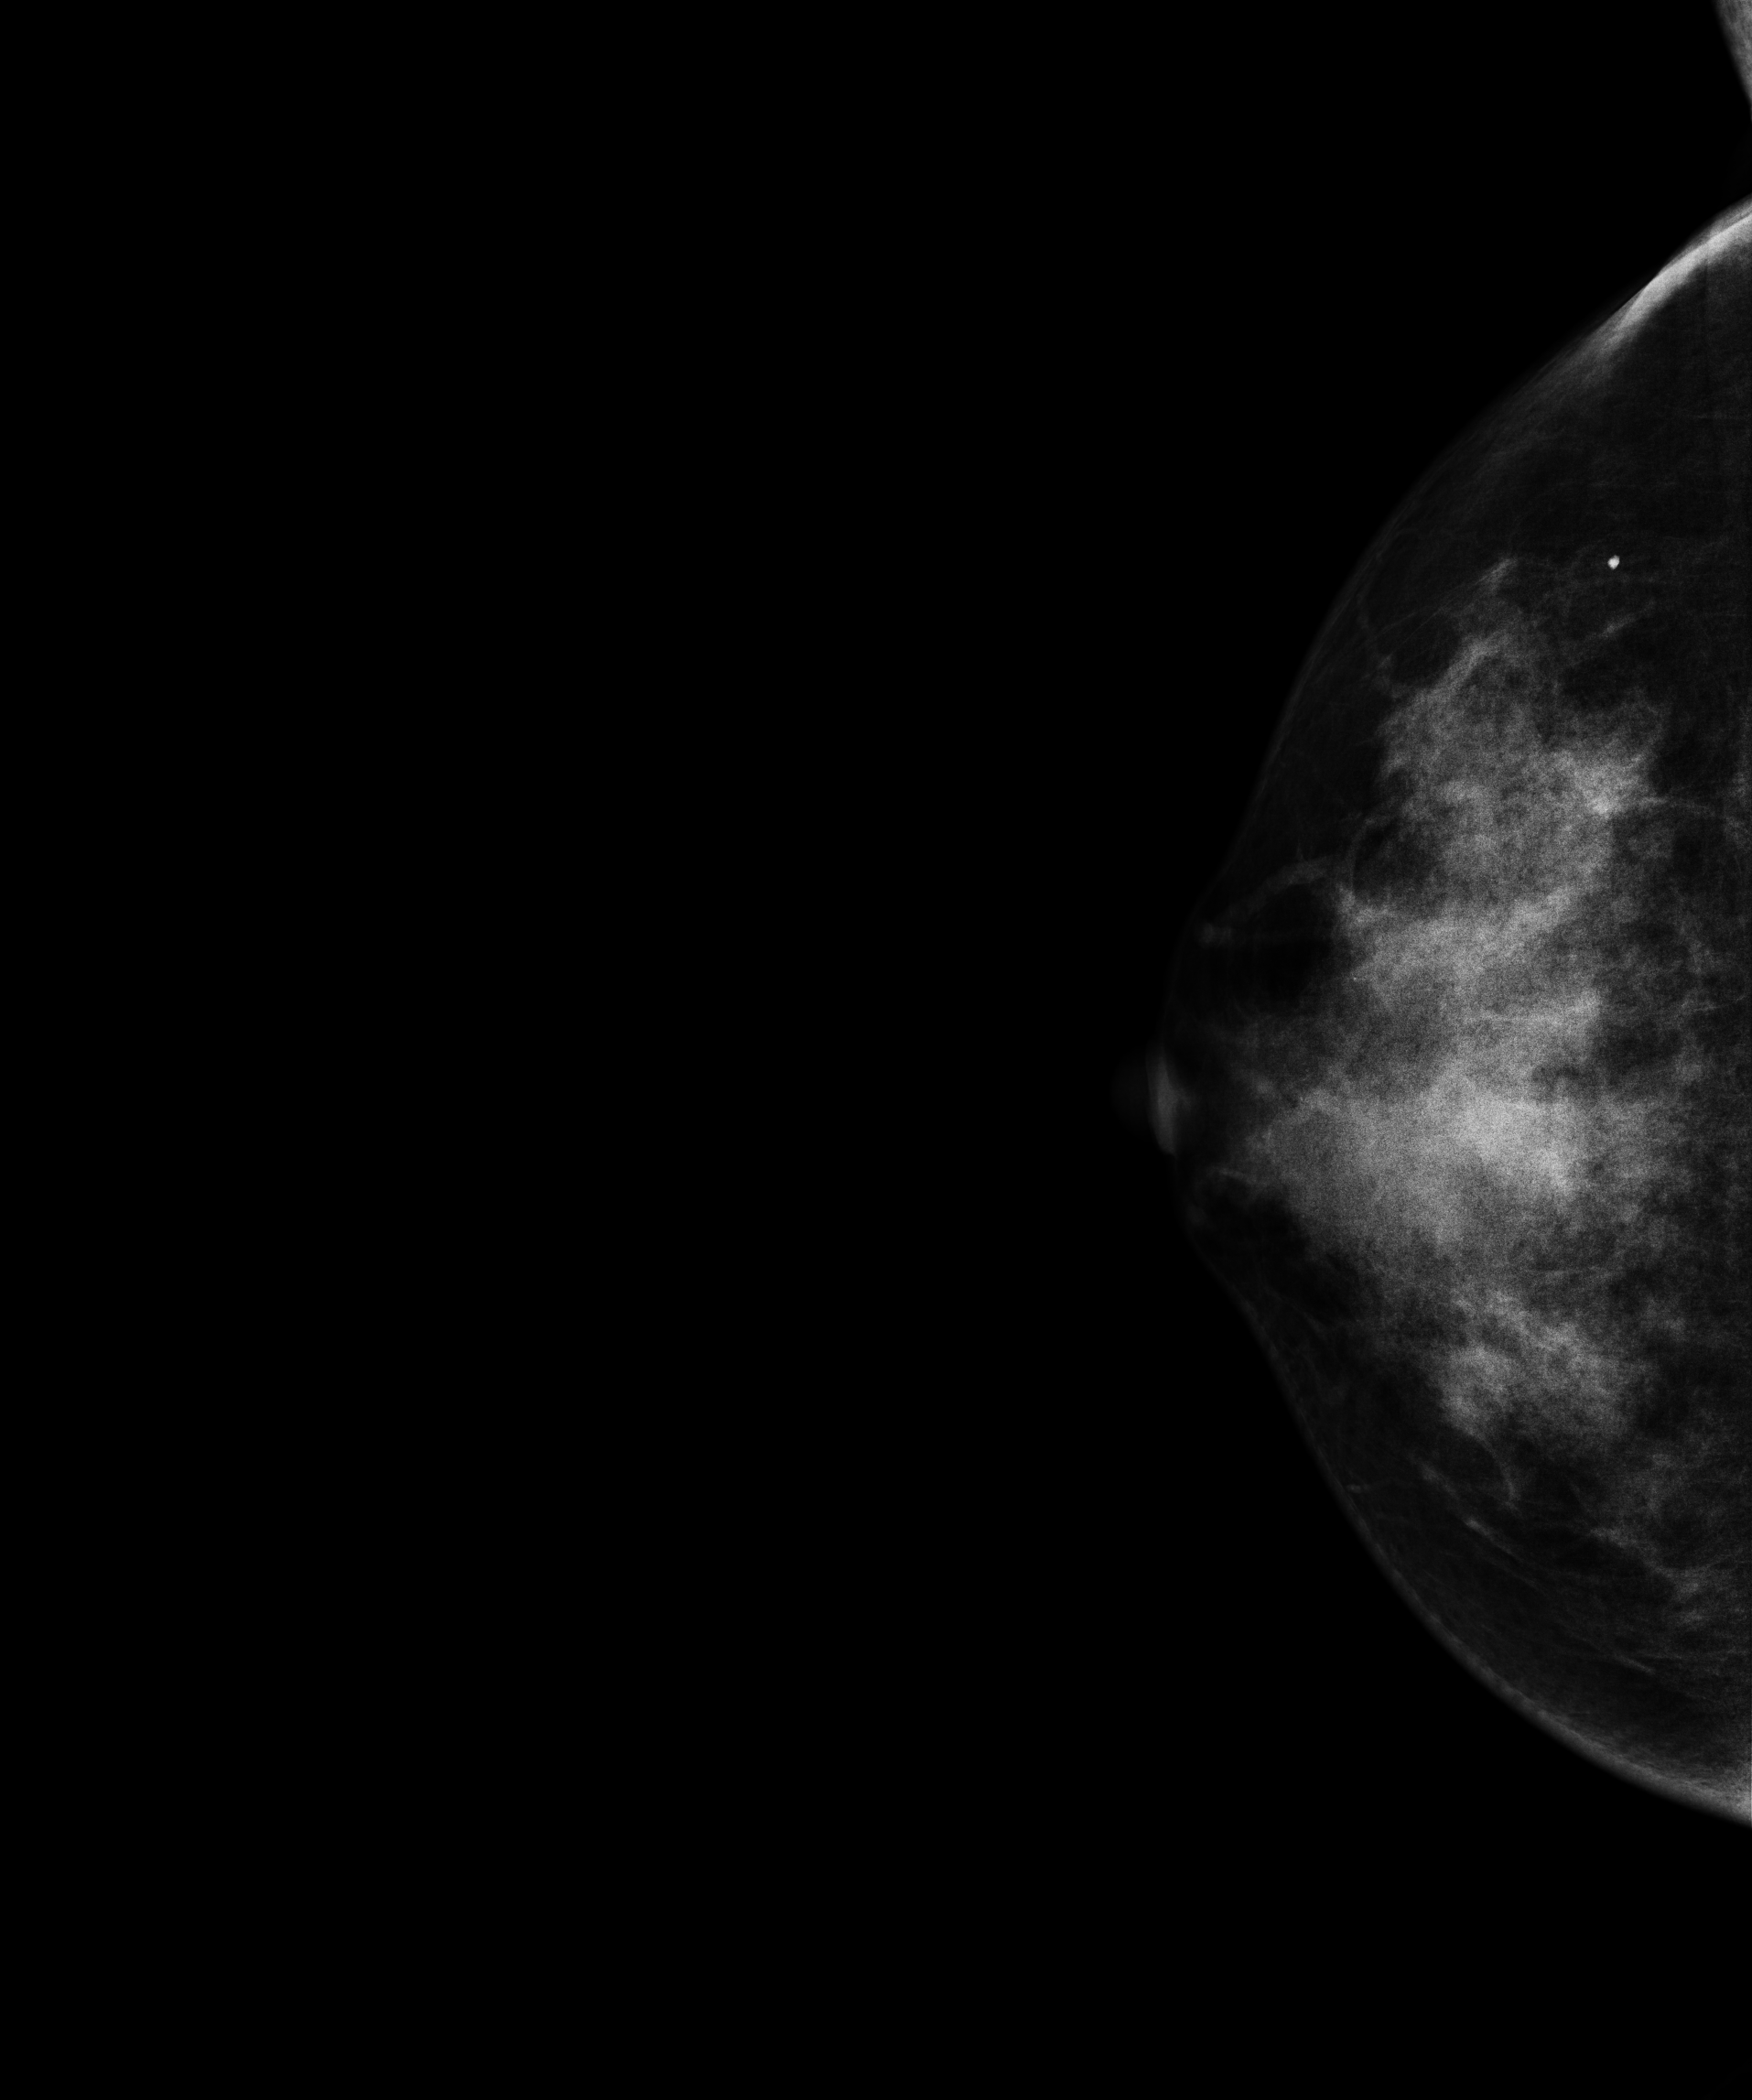
Mammogram, right breast, cranio-caudal view. 28-year-old patient.
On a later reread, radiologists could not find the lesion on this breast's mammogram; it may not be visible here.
This breast has a mass, biopsy-proven benign.